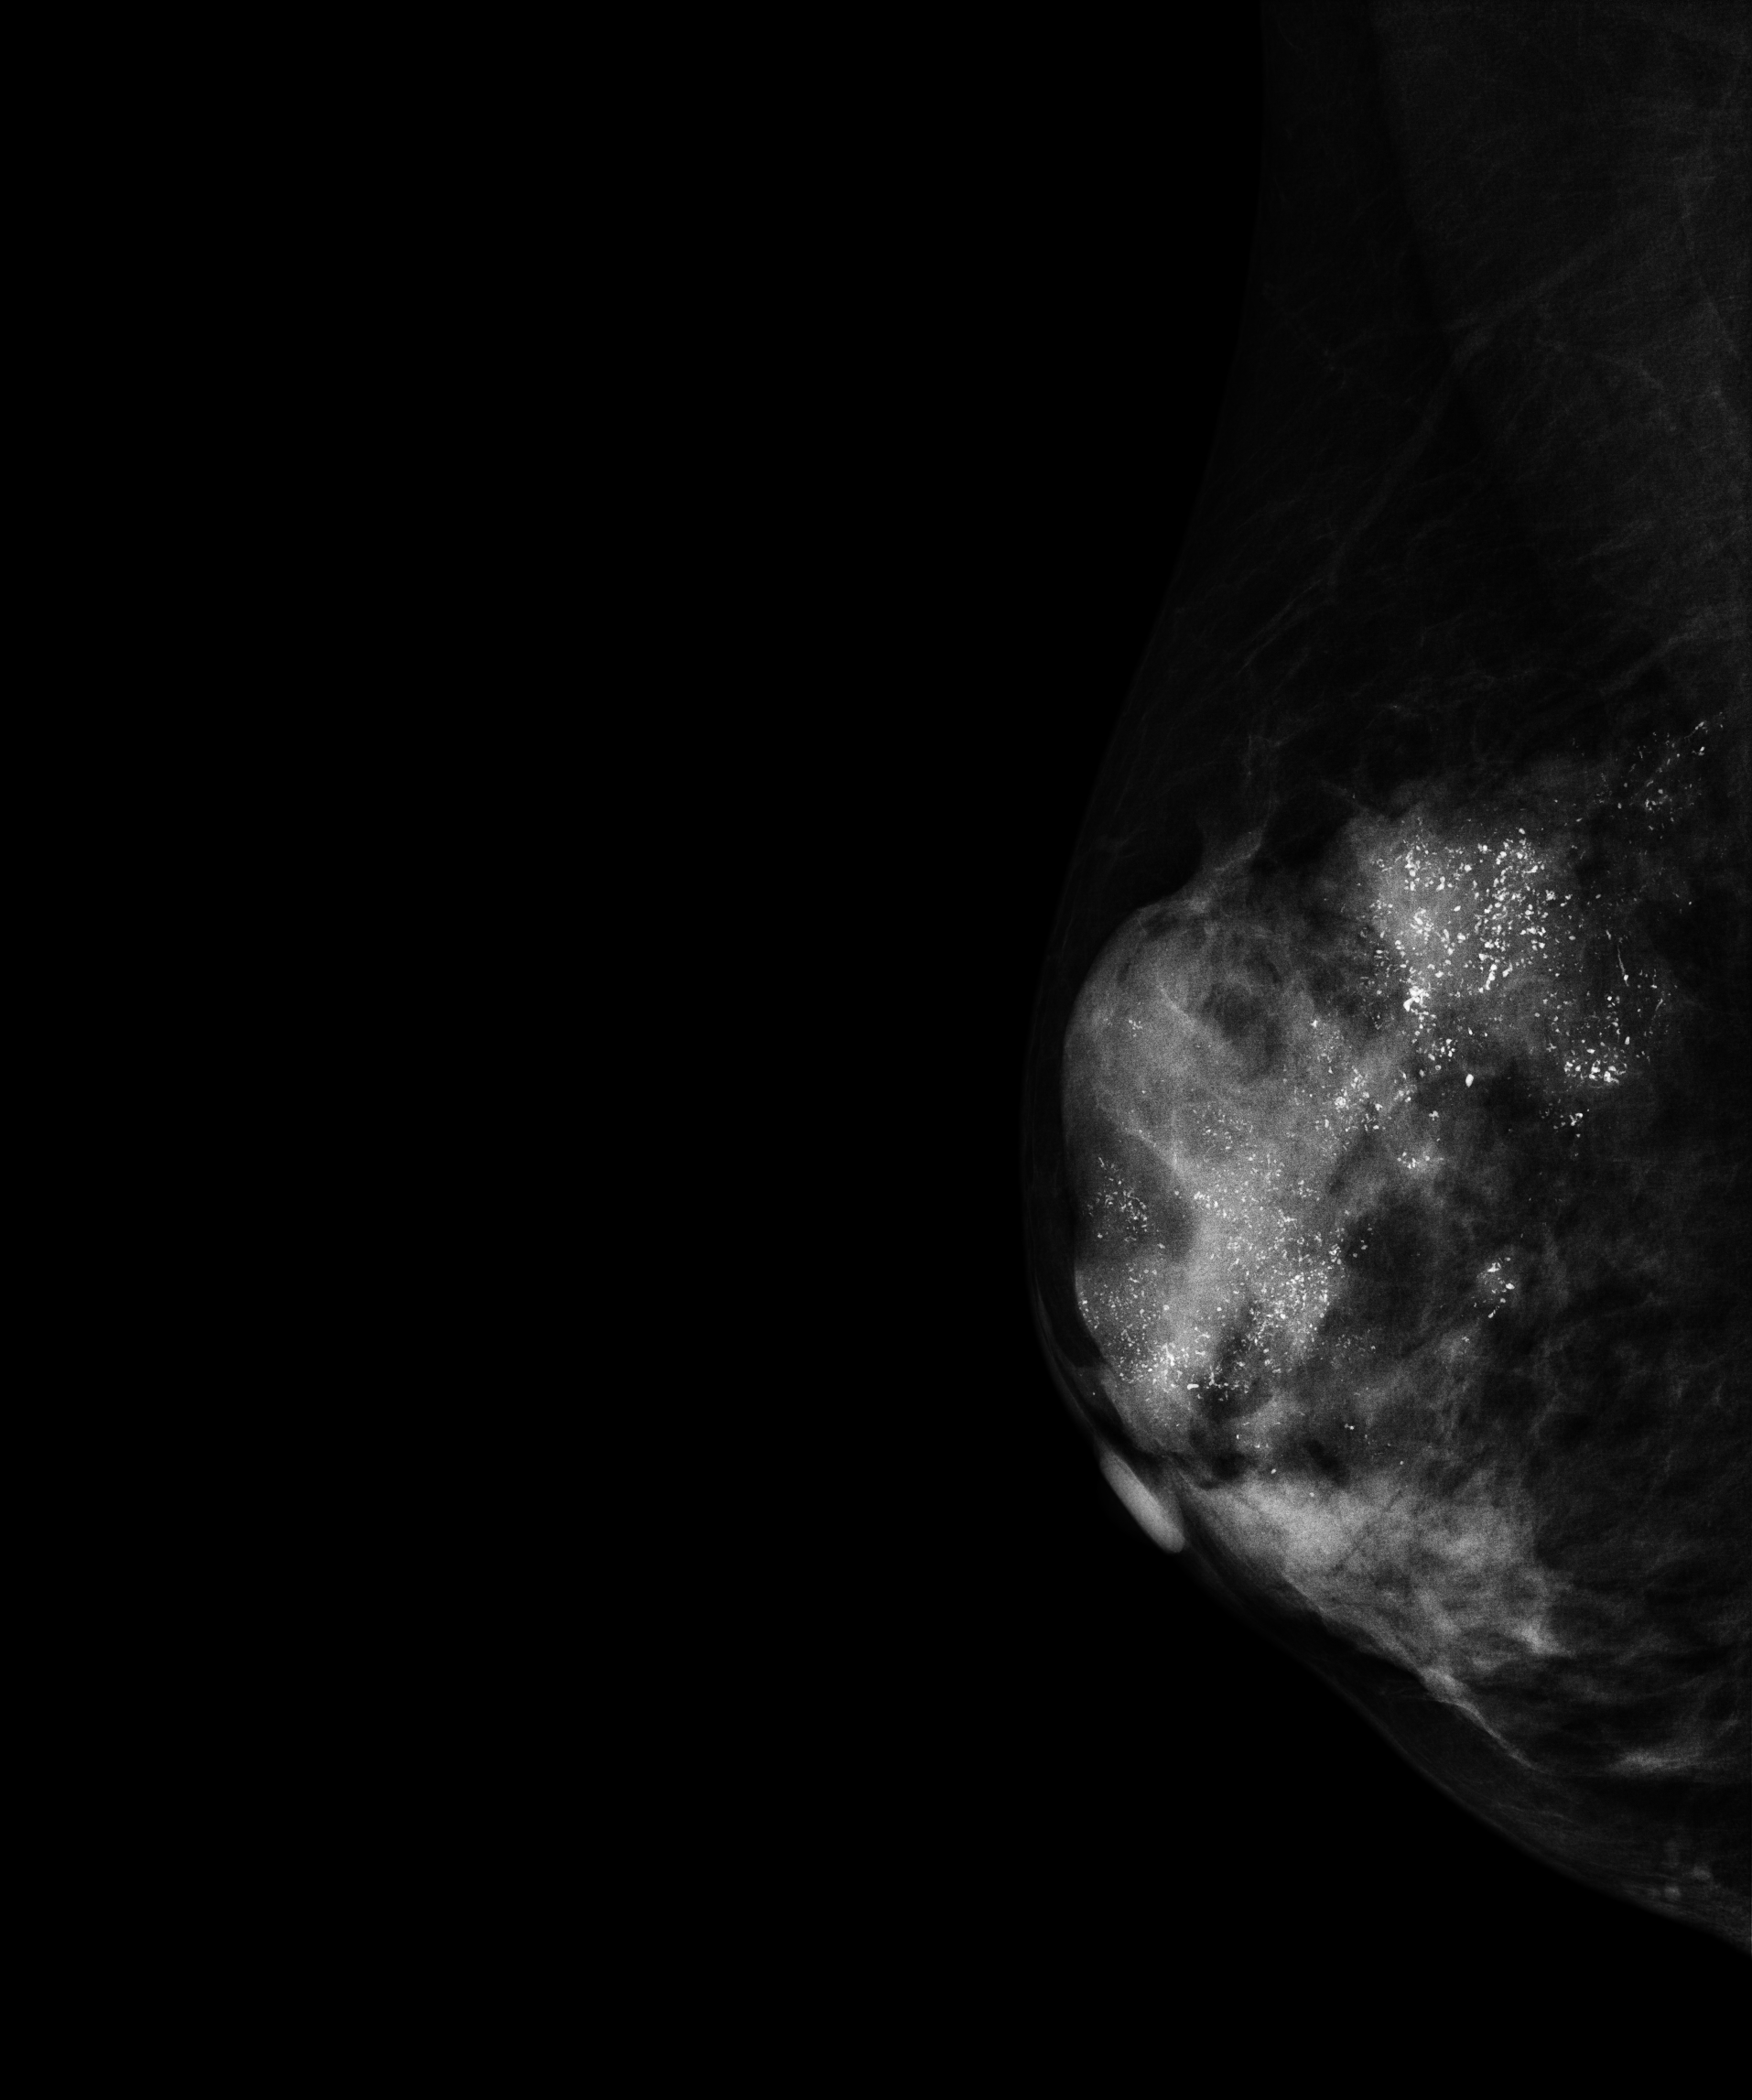
Right-breast mammogram, medio-lateral oblique. 60-year-old patient.
This breast has a mass and calcifications, biopsy-confirmed malignant. Molecular subtype: luminal B.